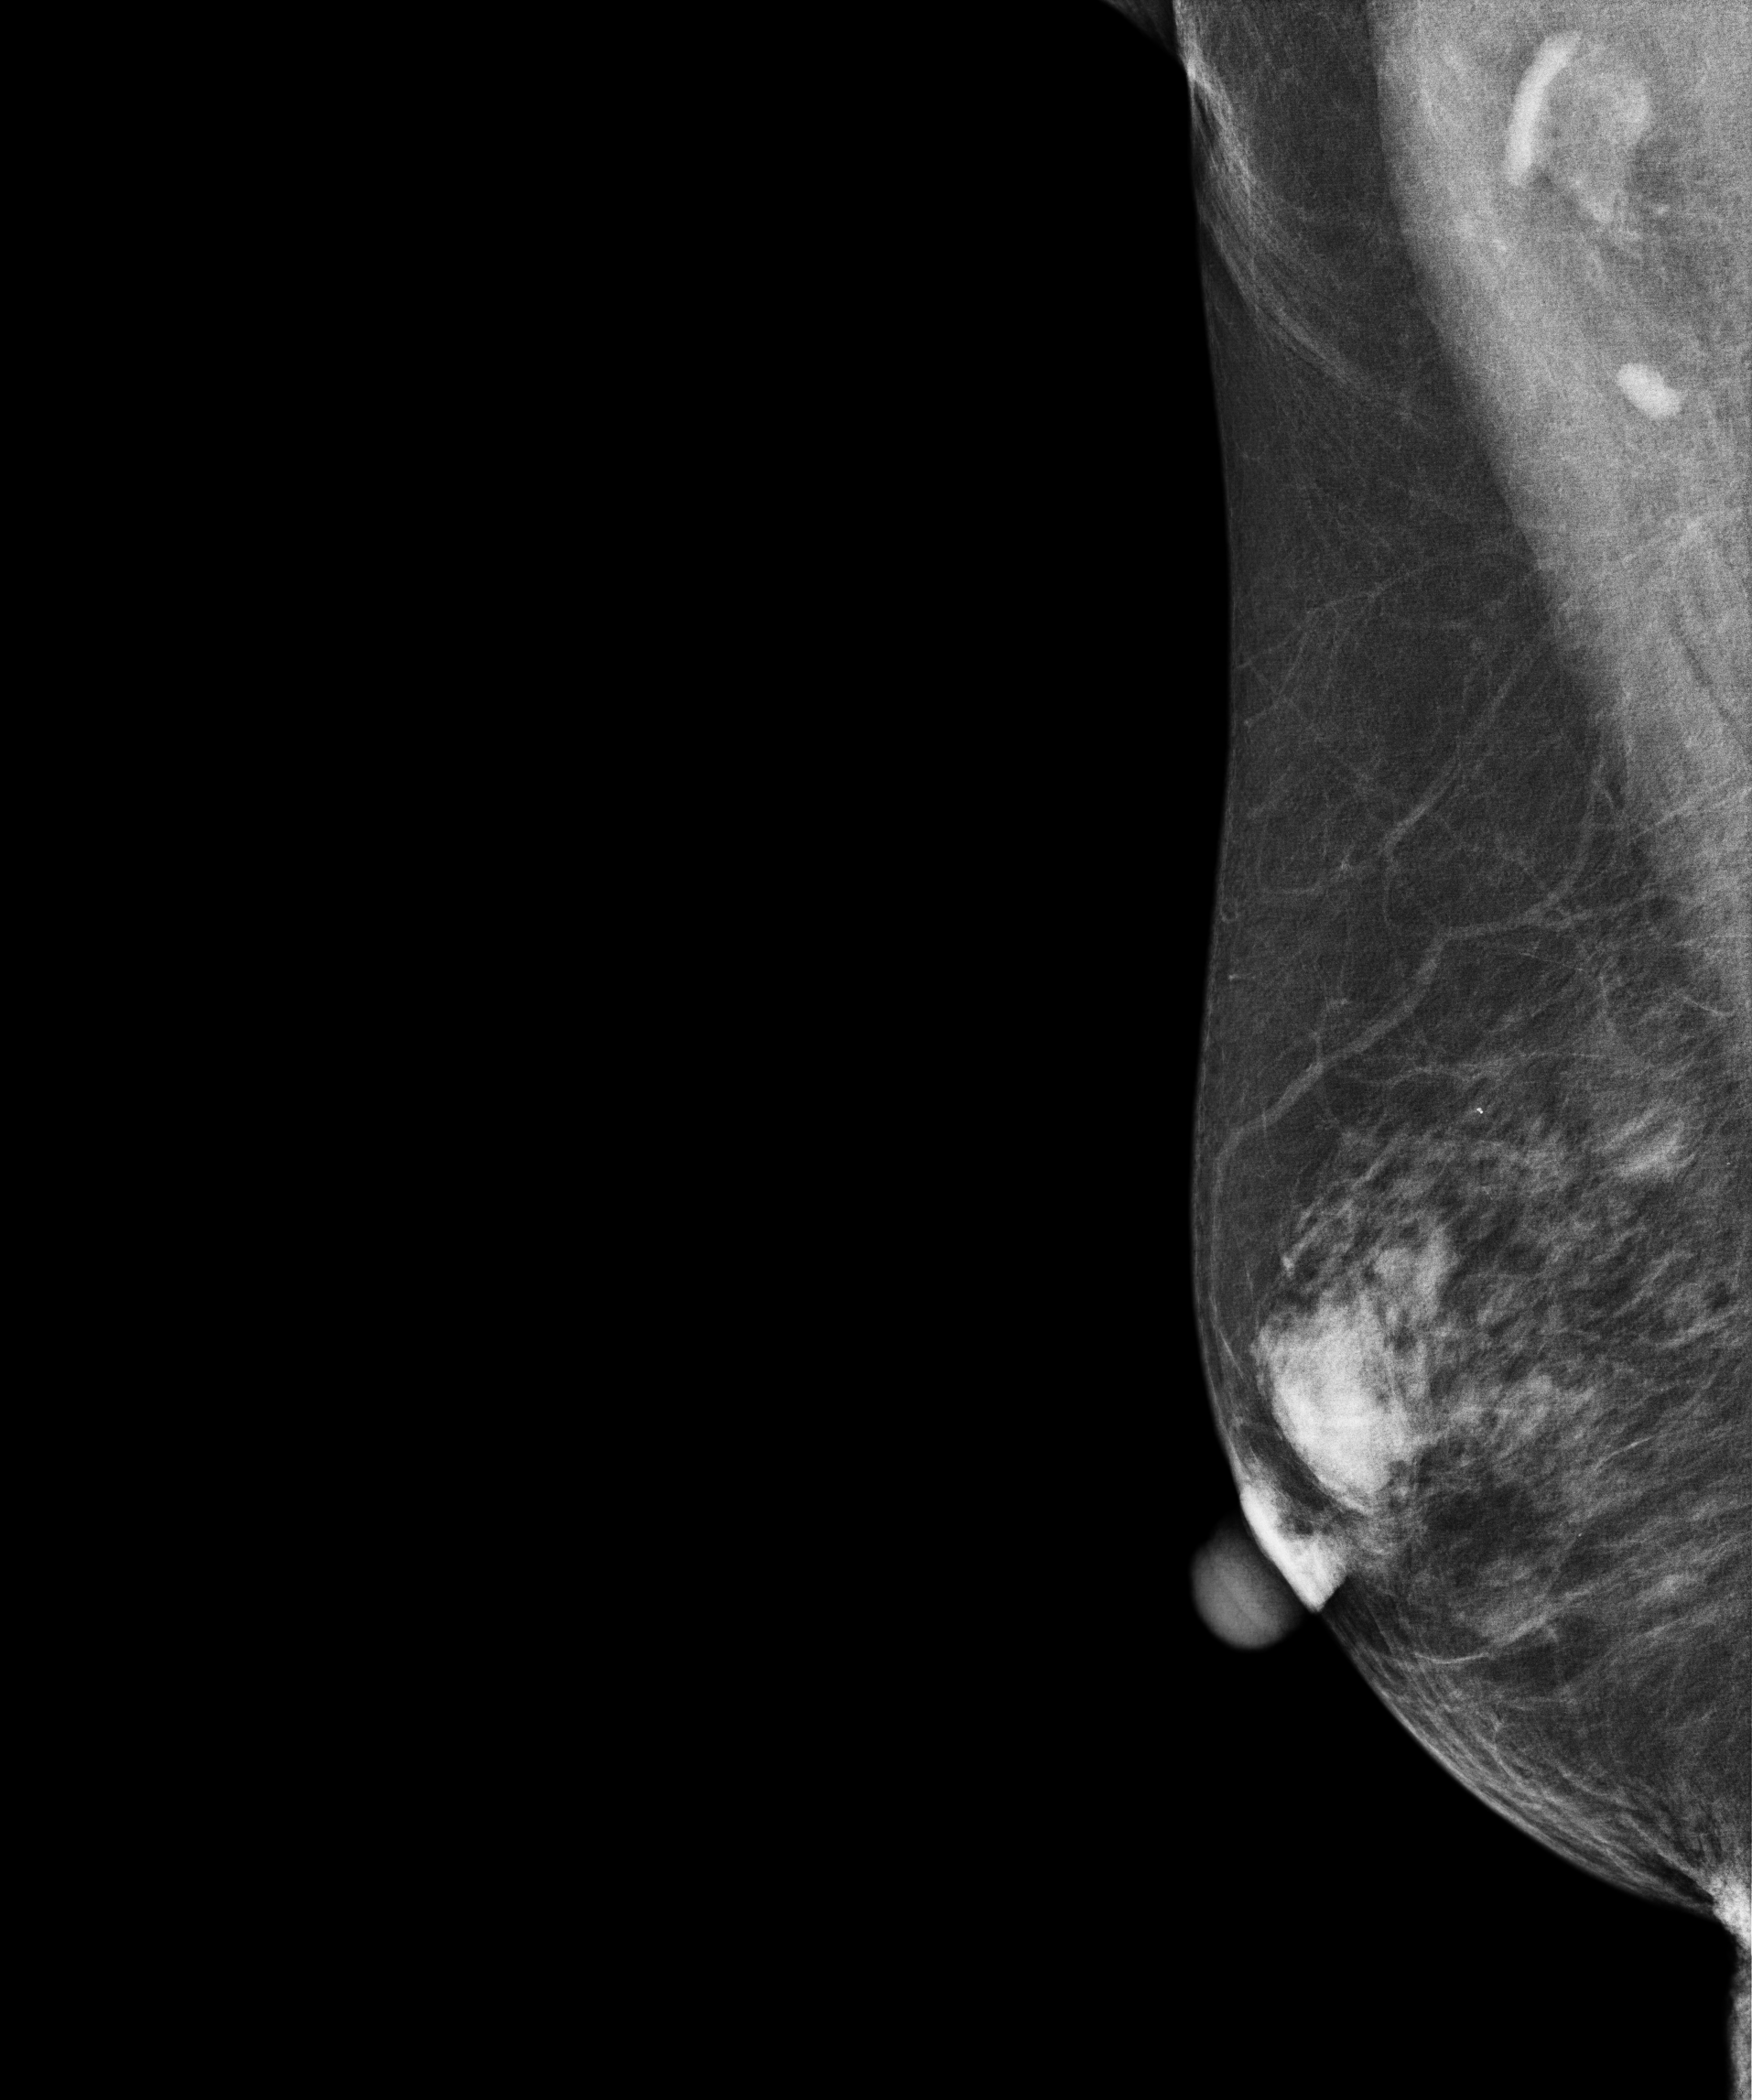
Mammogram, right breast, MLO view. Patient age 83.
Contralateral breast — no documented abnormality on this side.